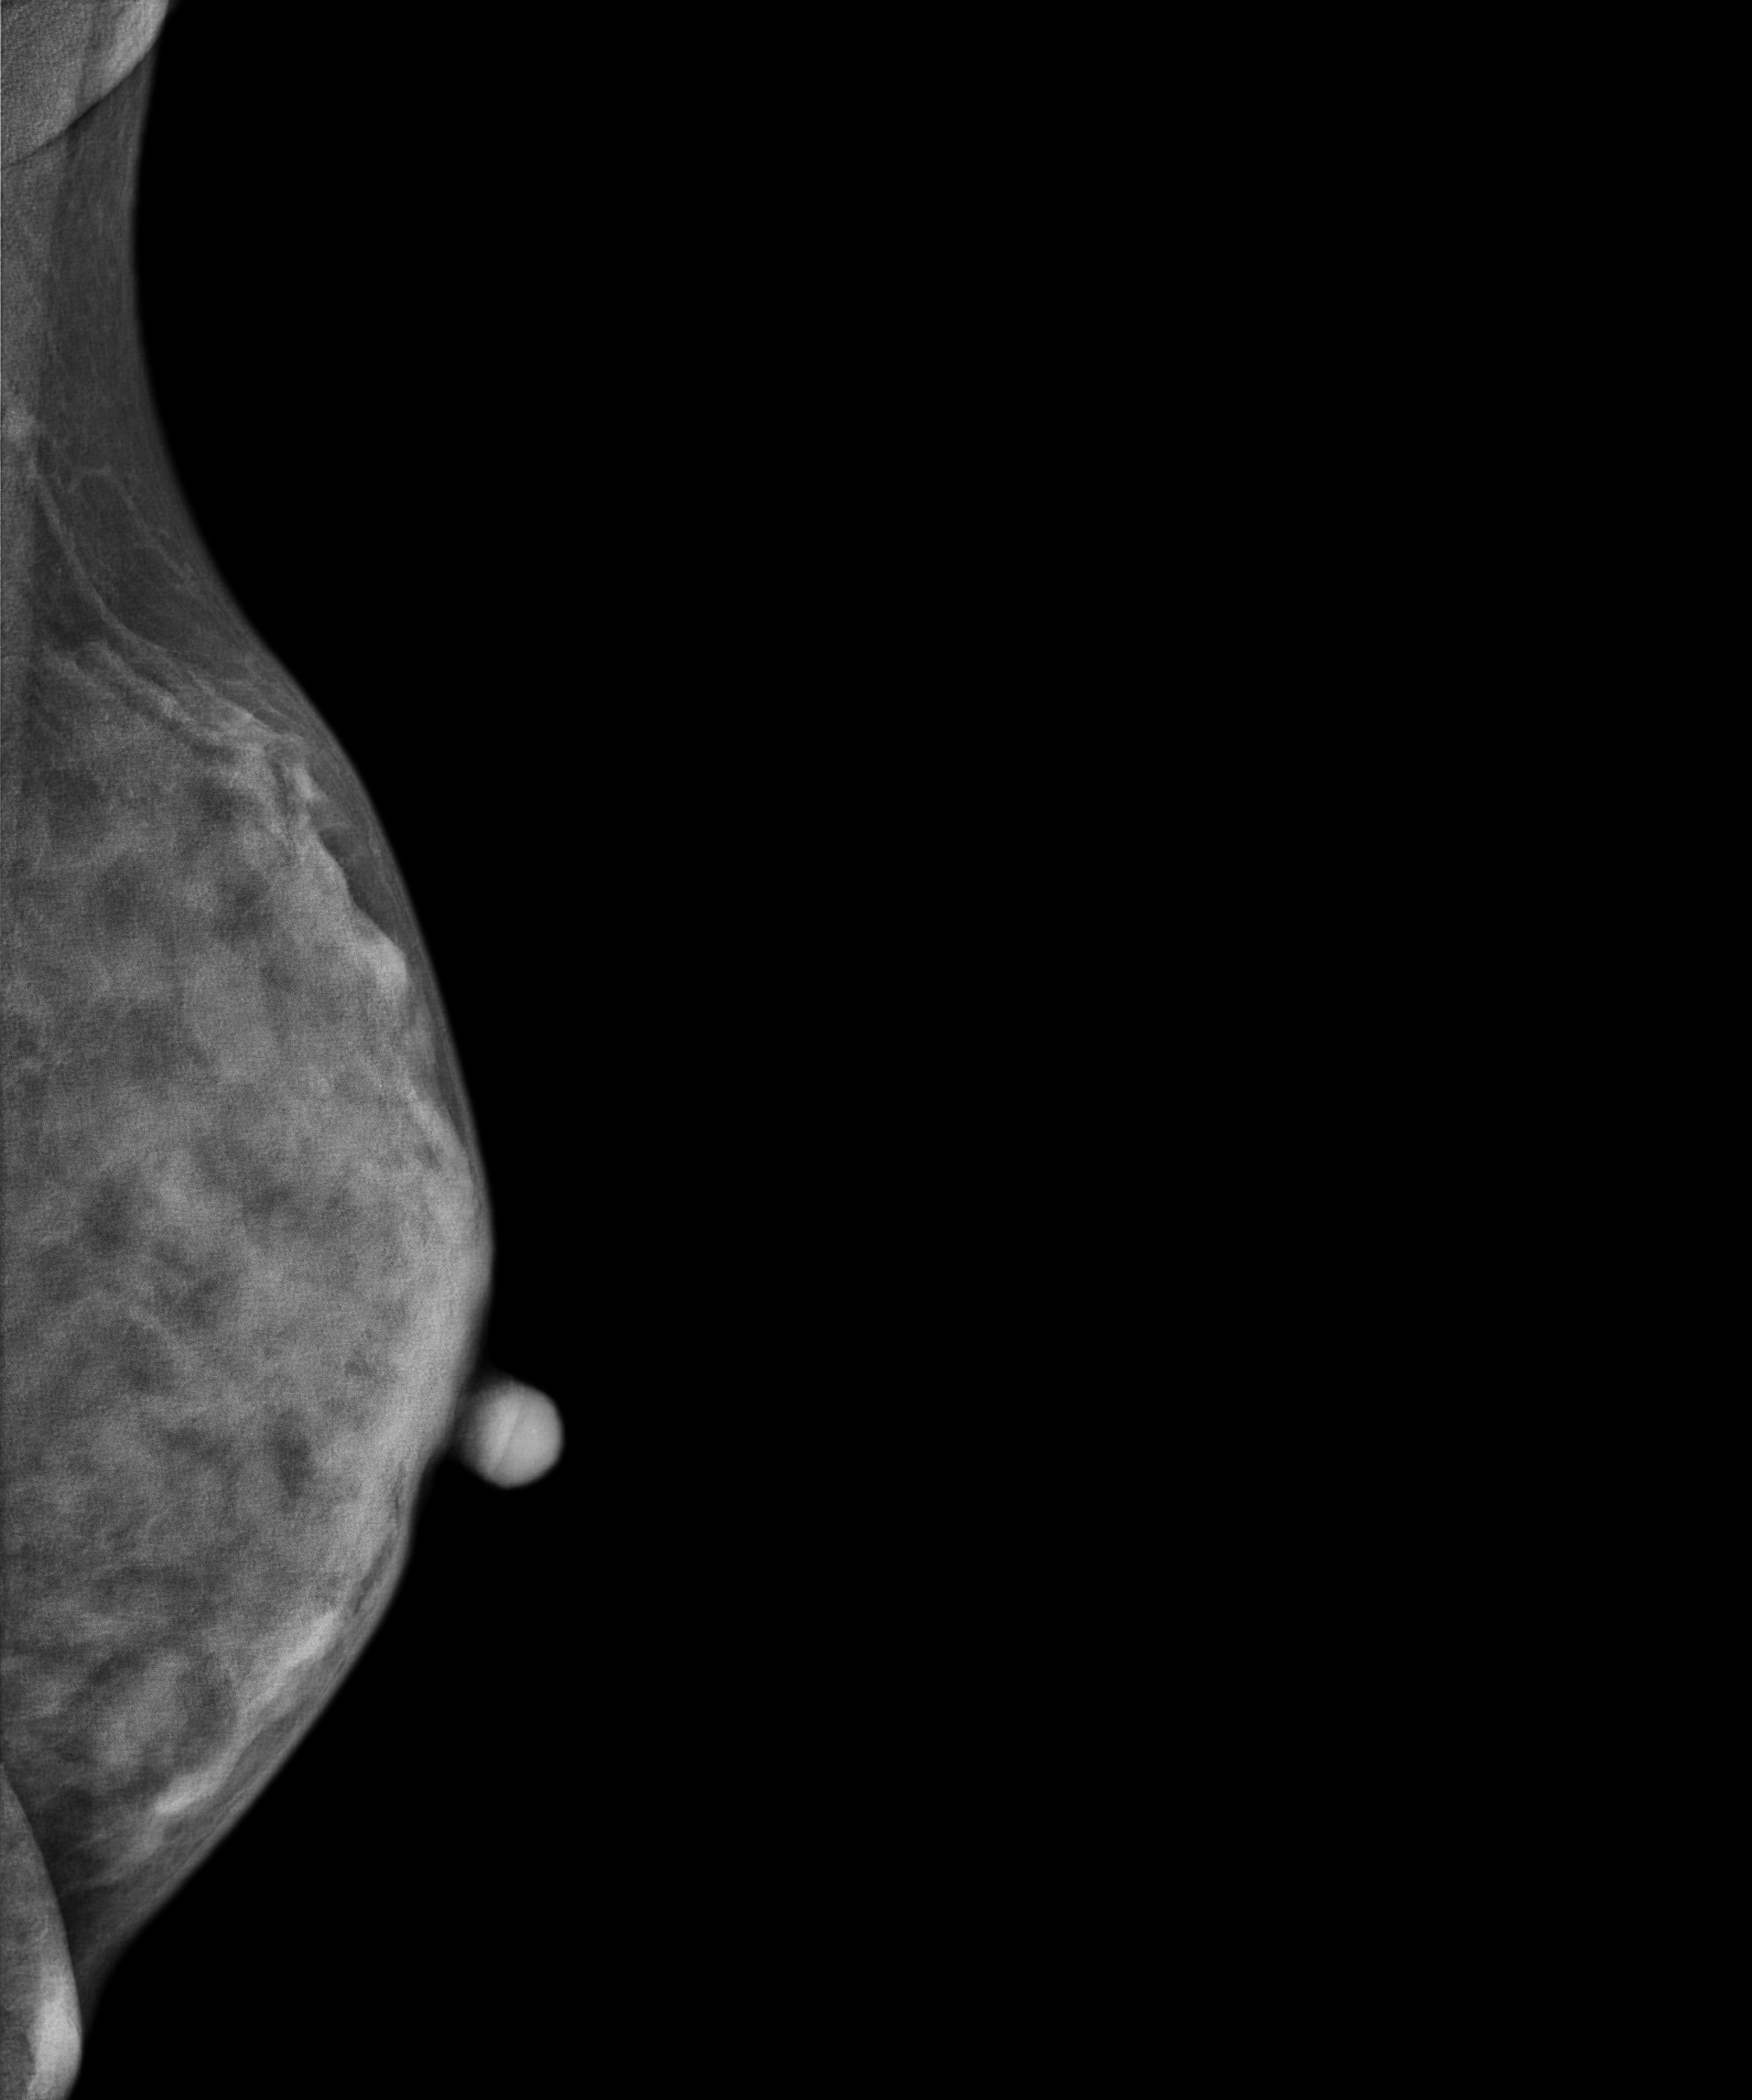
Medio-lateral oblique mammogram of the left breast. 40-year-old patient.
Contralateral breast — no documented abnormality on this side.